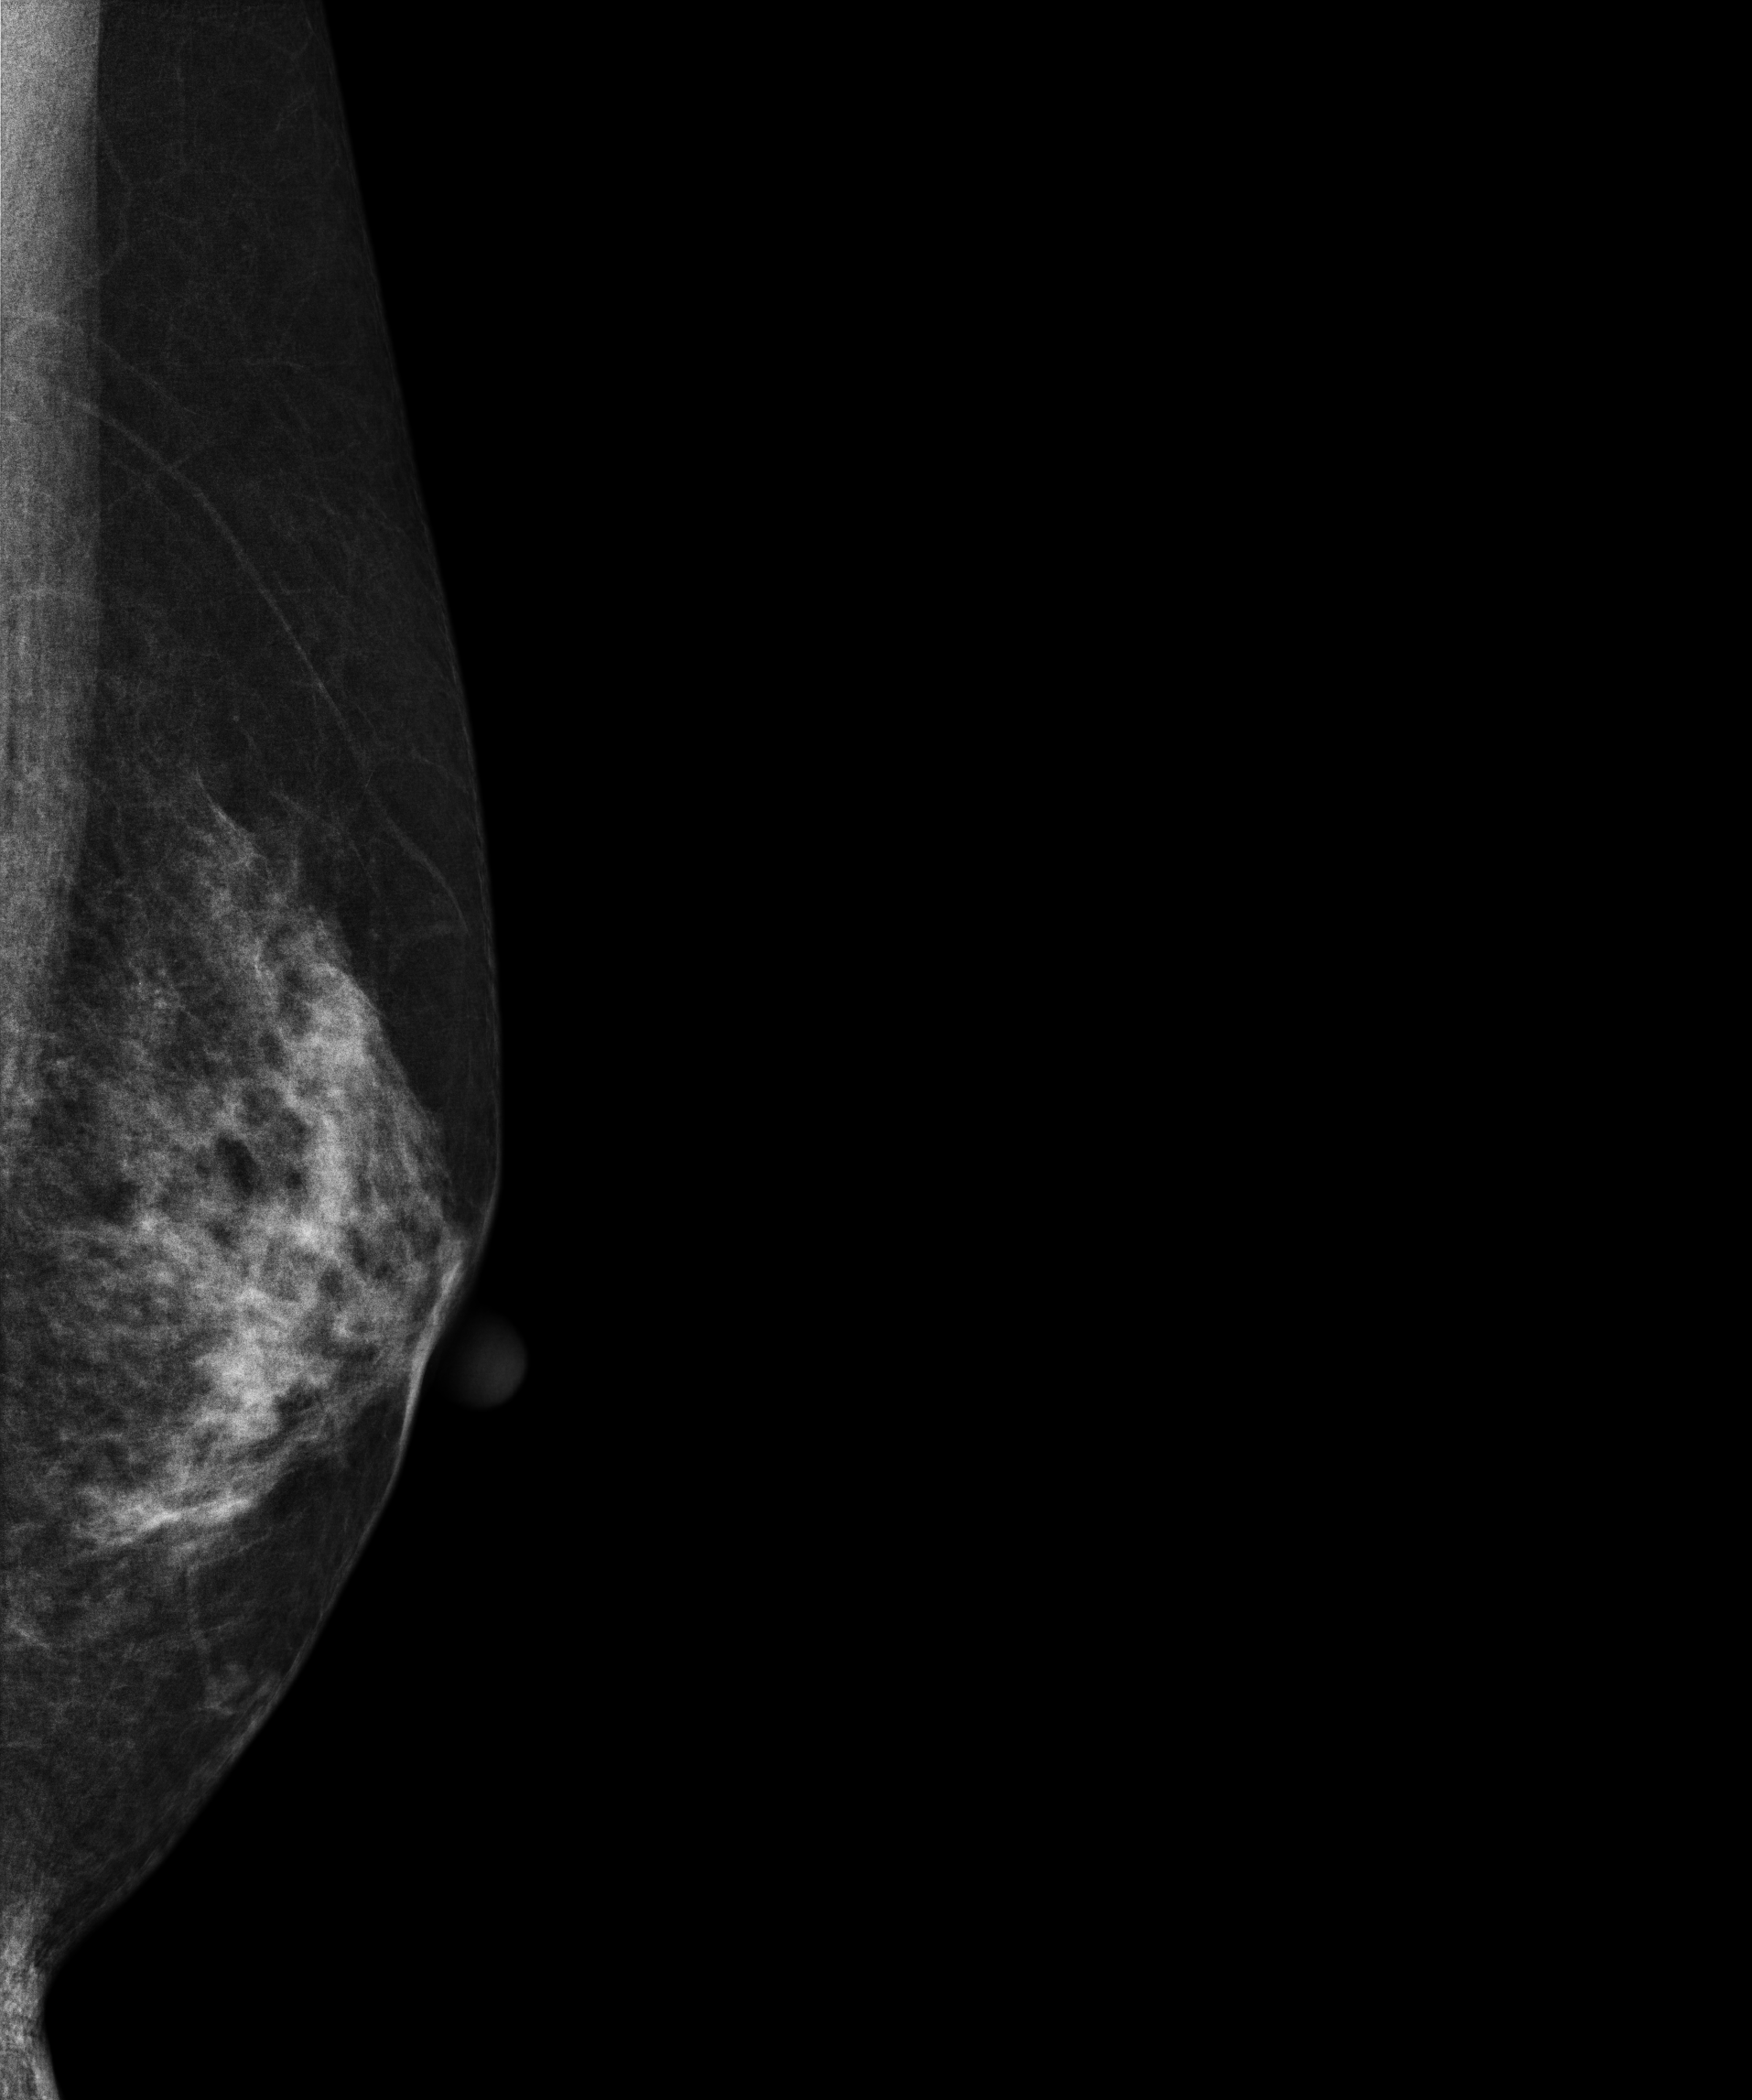
MLO mammogram of the left breast. 56 y/o patient.
Contralateral breast — no documented abnormality on this side.